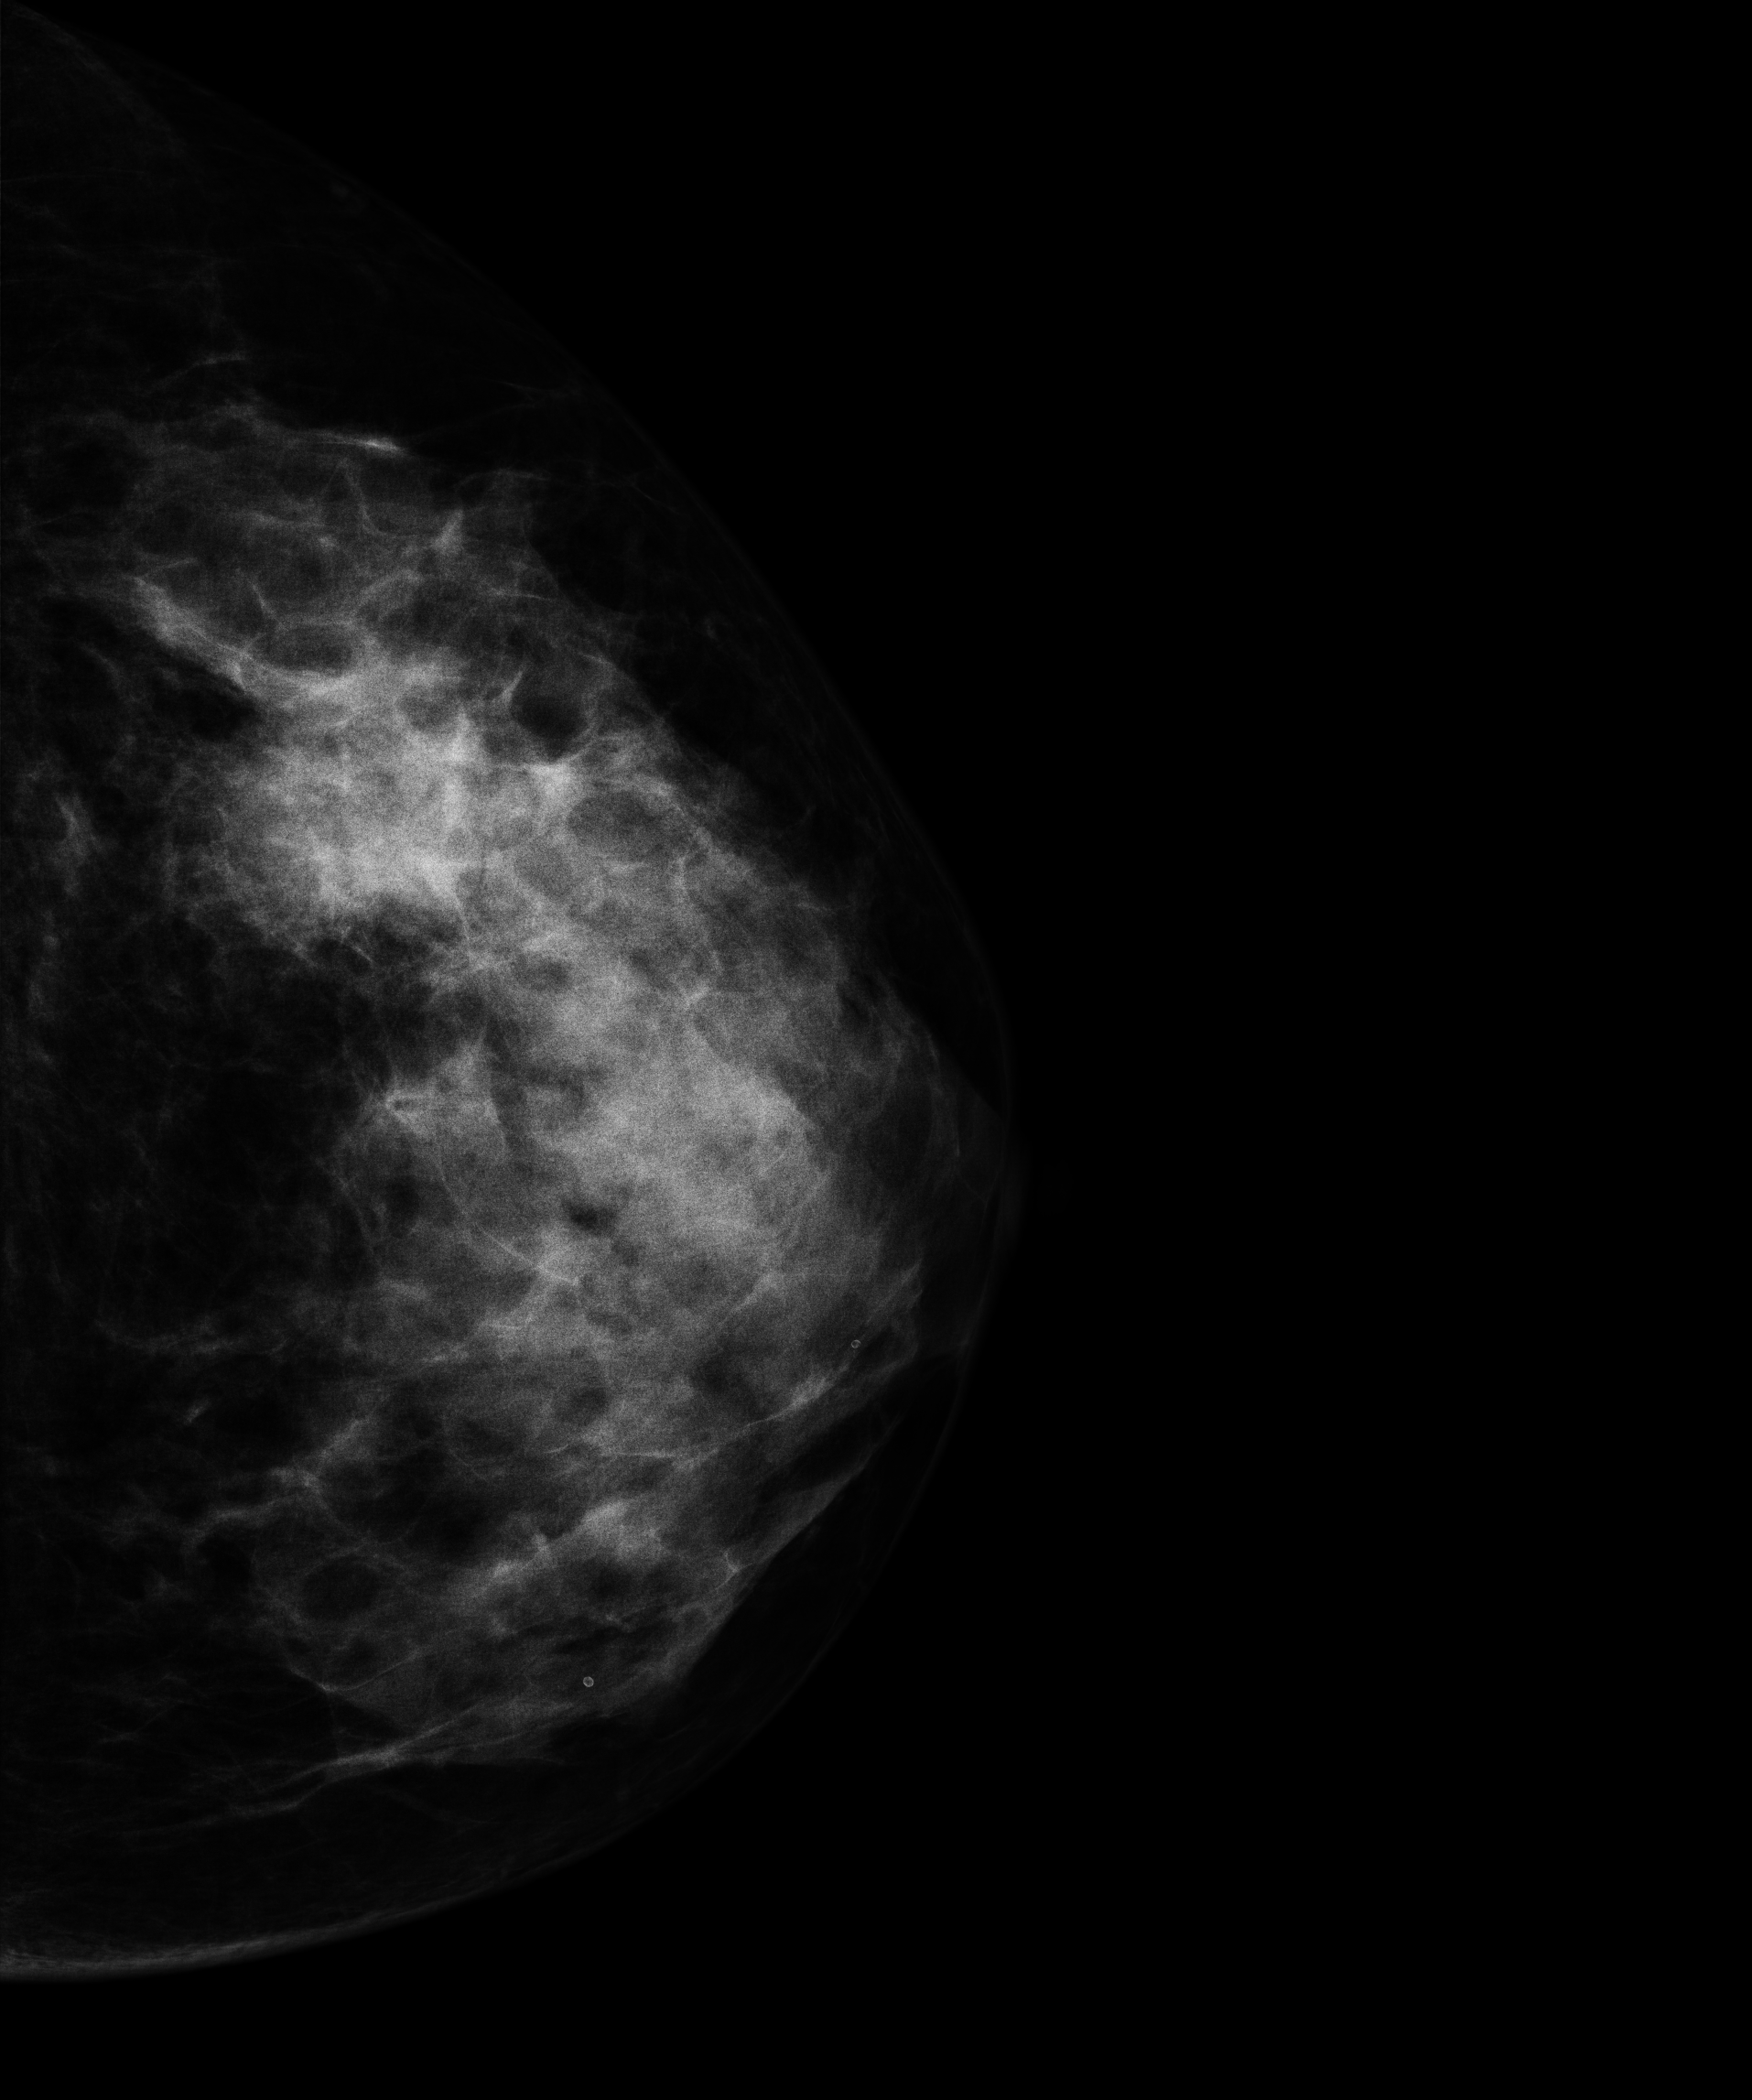
CC mammogram of the left breast. 54 y/o patient.
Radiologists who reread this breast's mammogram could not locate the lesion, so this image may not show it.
This breast has a mass, pathology-confirmed malignant.